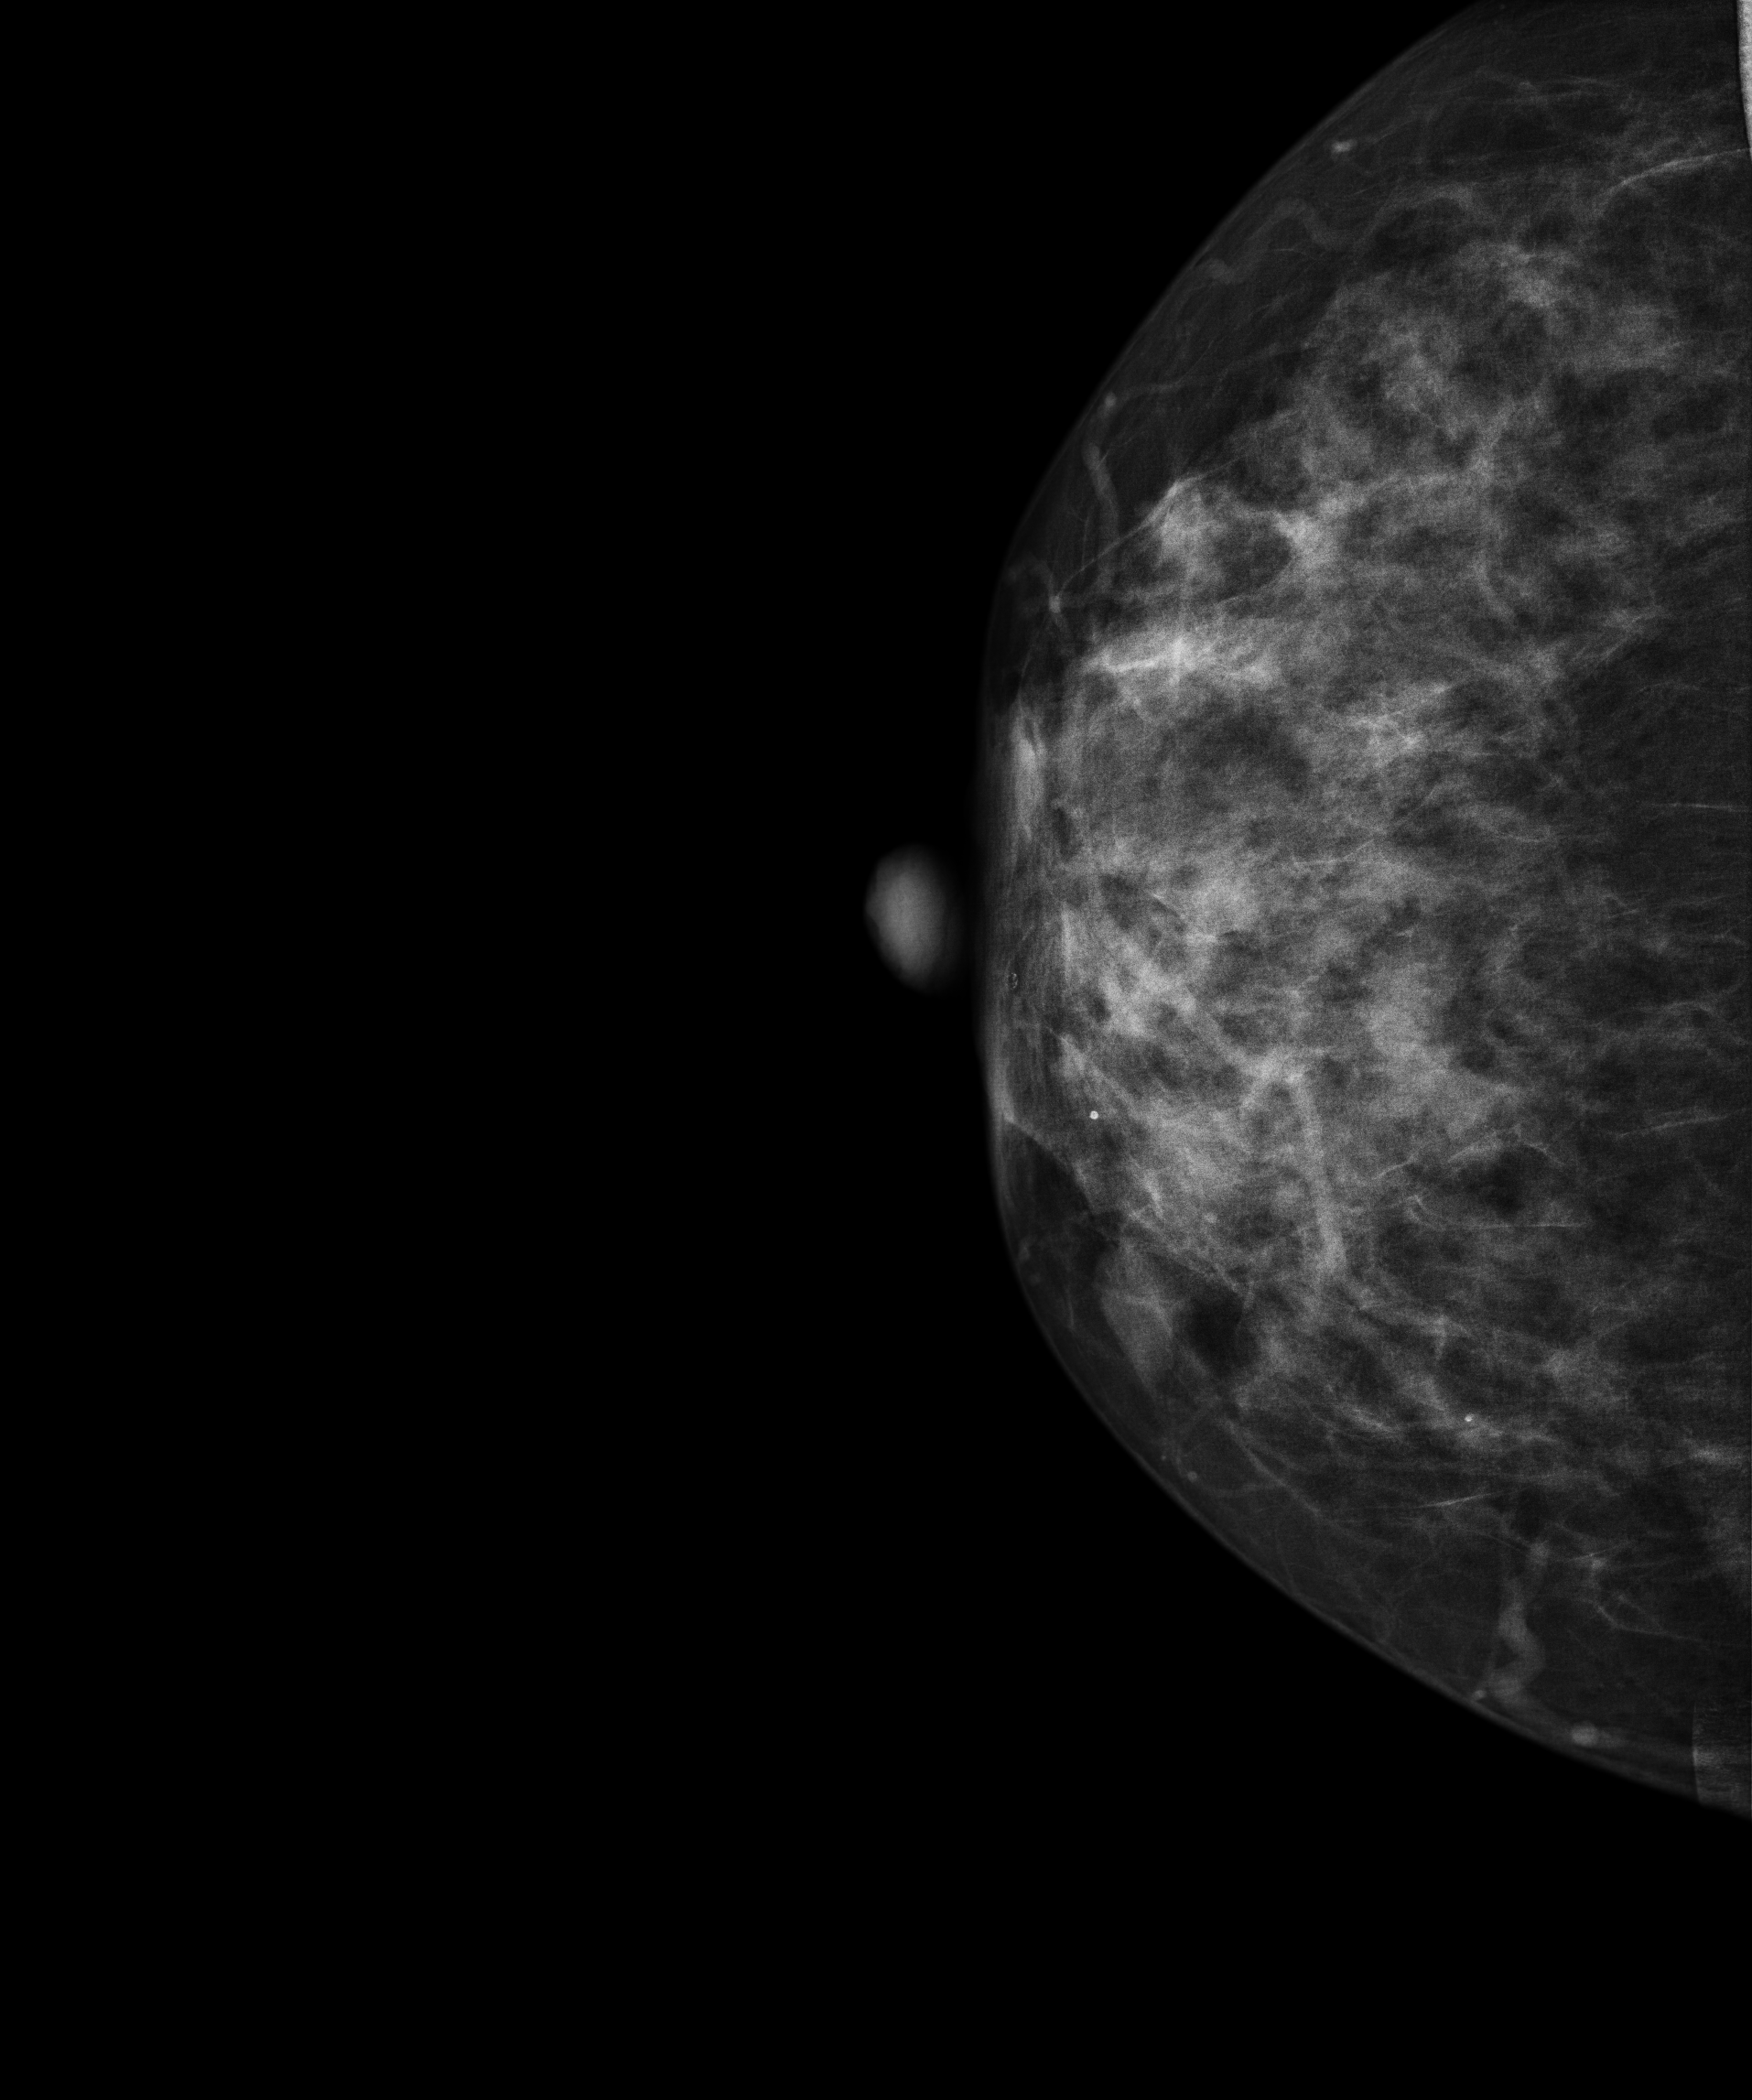
Mammogram — right cranio-caudal. 67-year-old patient.
Contralateral breast — no documented abnormality on this side.